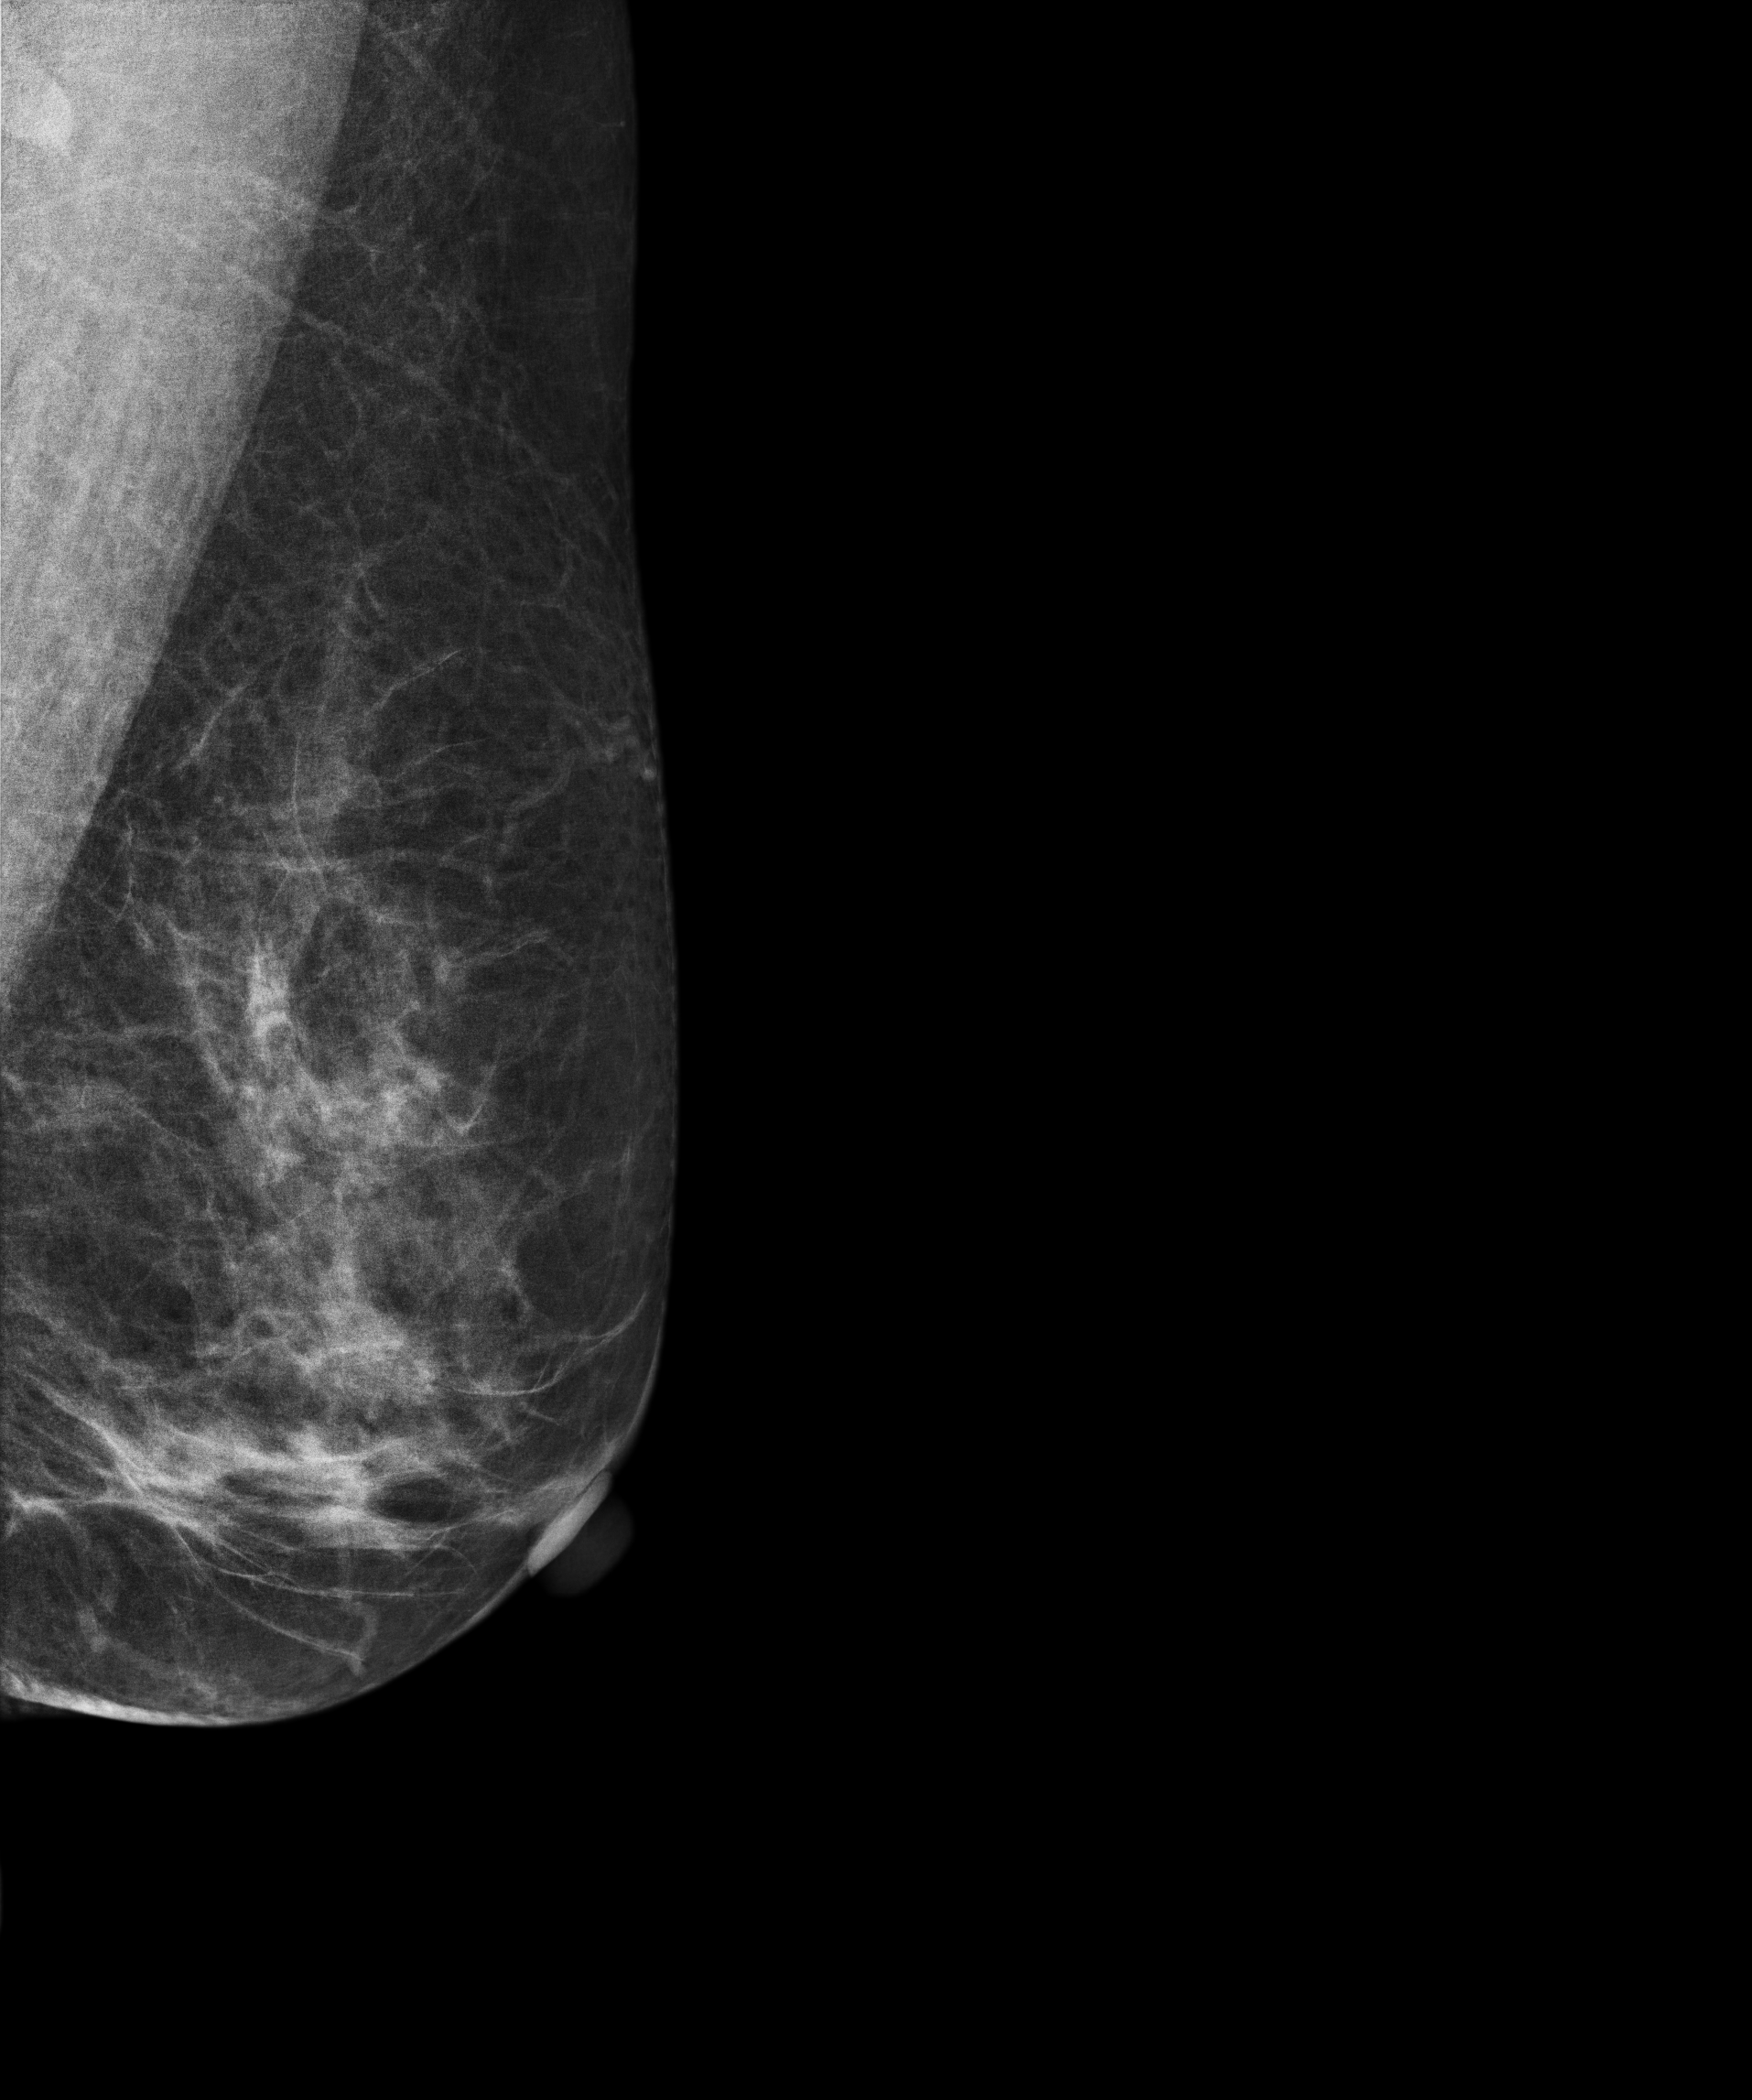
Mammogram — left MLO. 61 y/o patient.
Contralateral breast — no documented abnormality on this side.